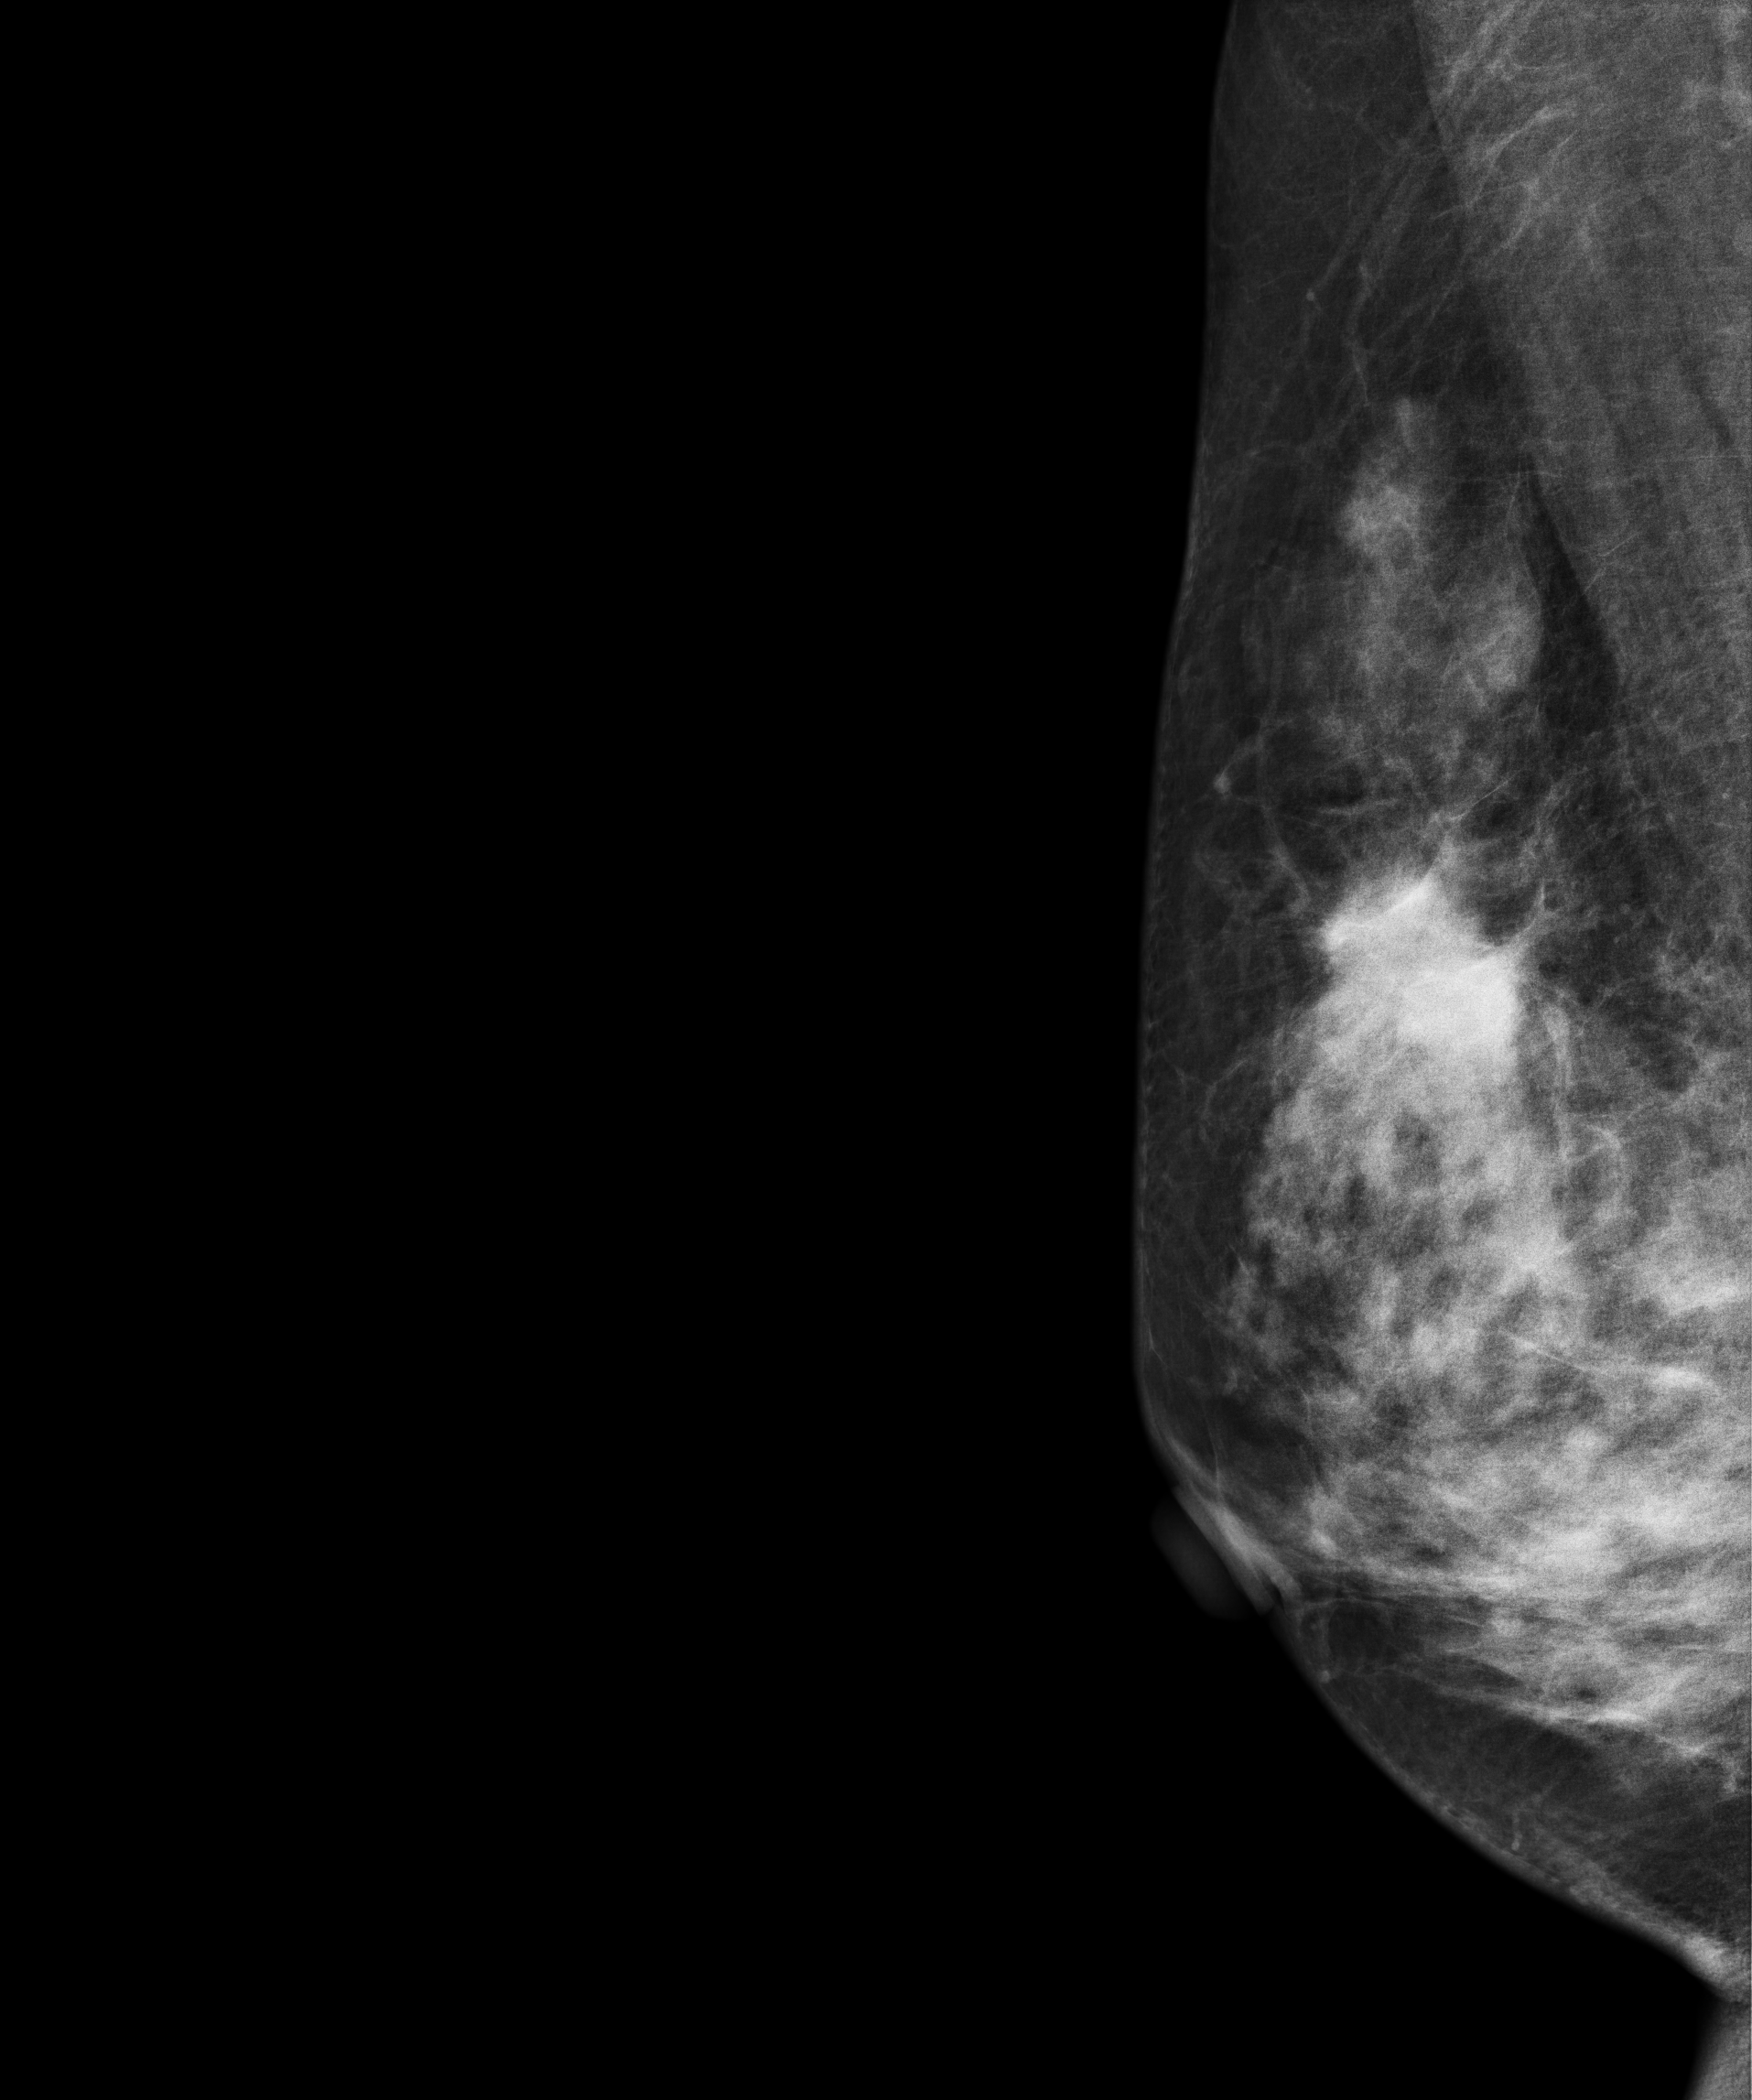
Digital mammography. Right breast, MLO projection. 42 y/o patient.
This breast has a mass, biopsy-confirmed malignant.